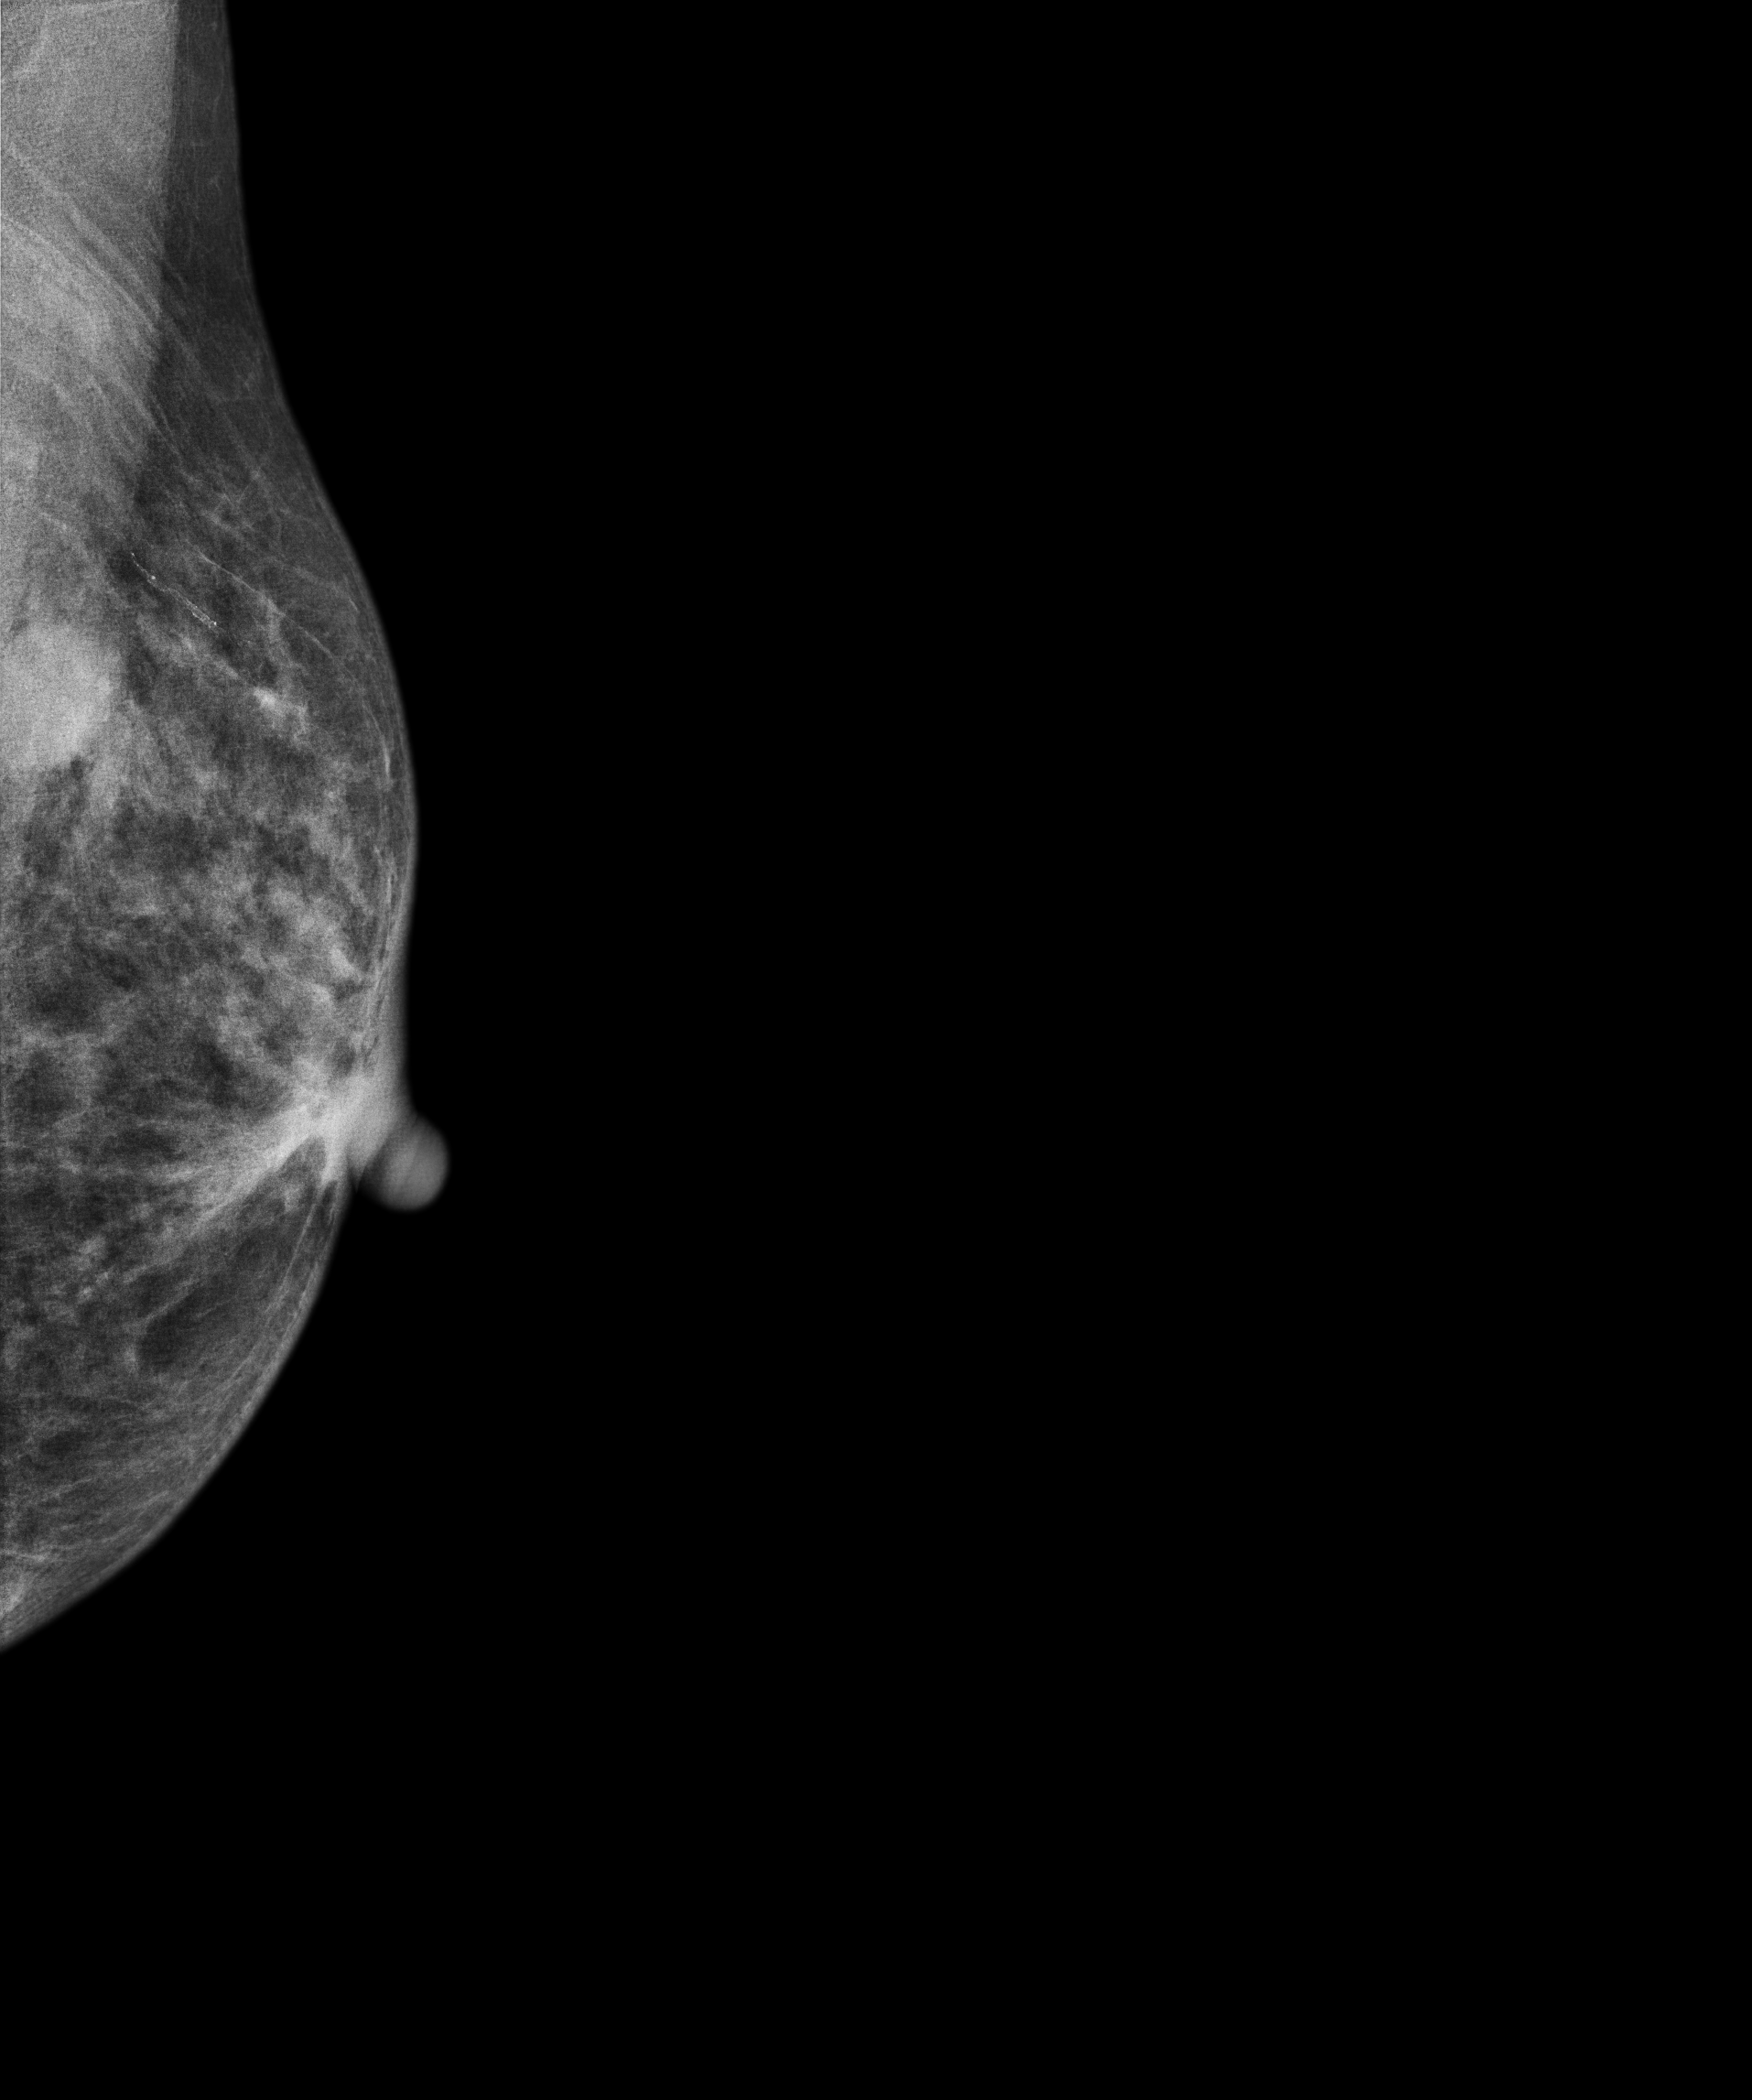
Left-breast mammogram, medio-lateral oblique. 70-year-old patient.
This breast has a mass, pathology-confirmed malignant.